Digital mammography. Left breast, medio-lateral oblique projection. 45-year-old patient.
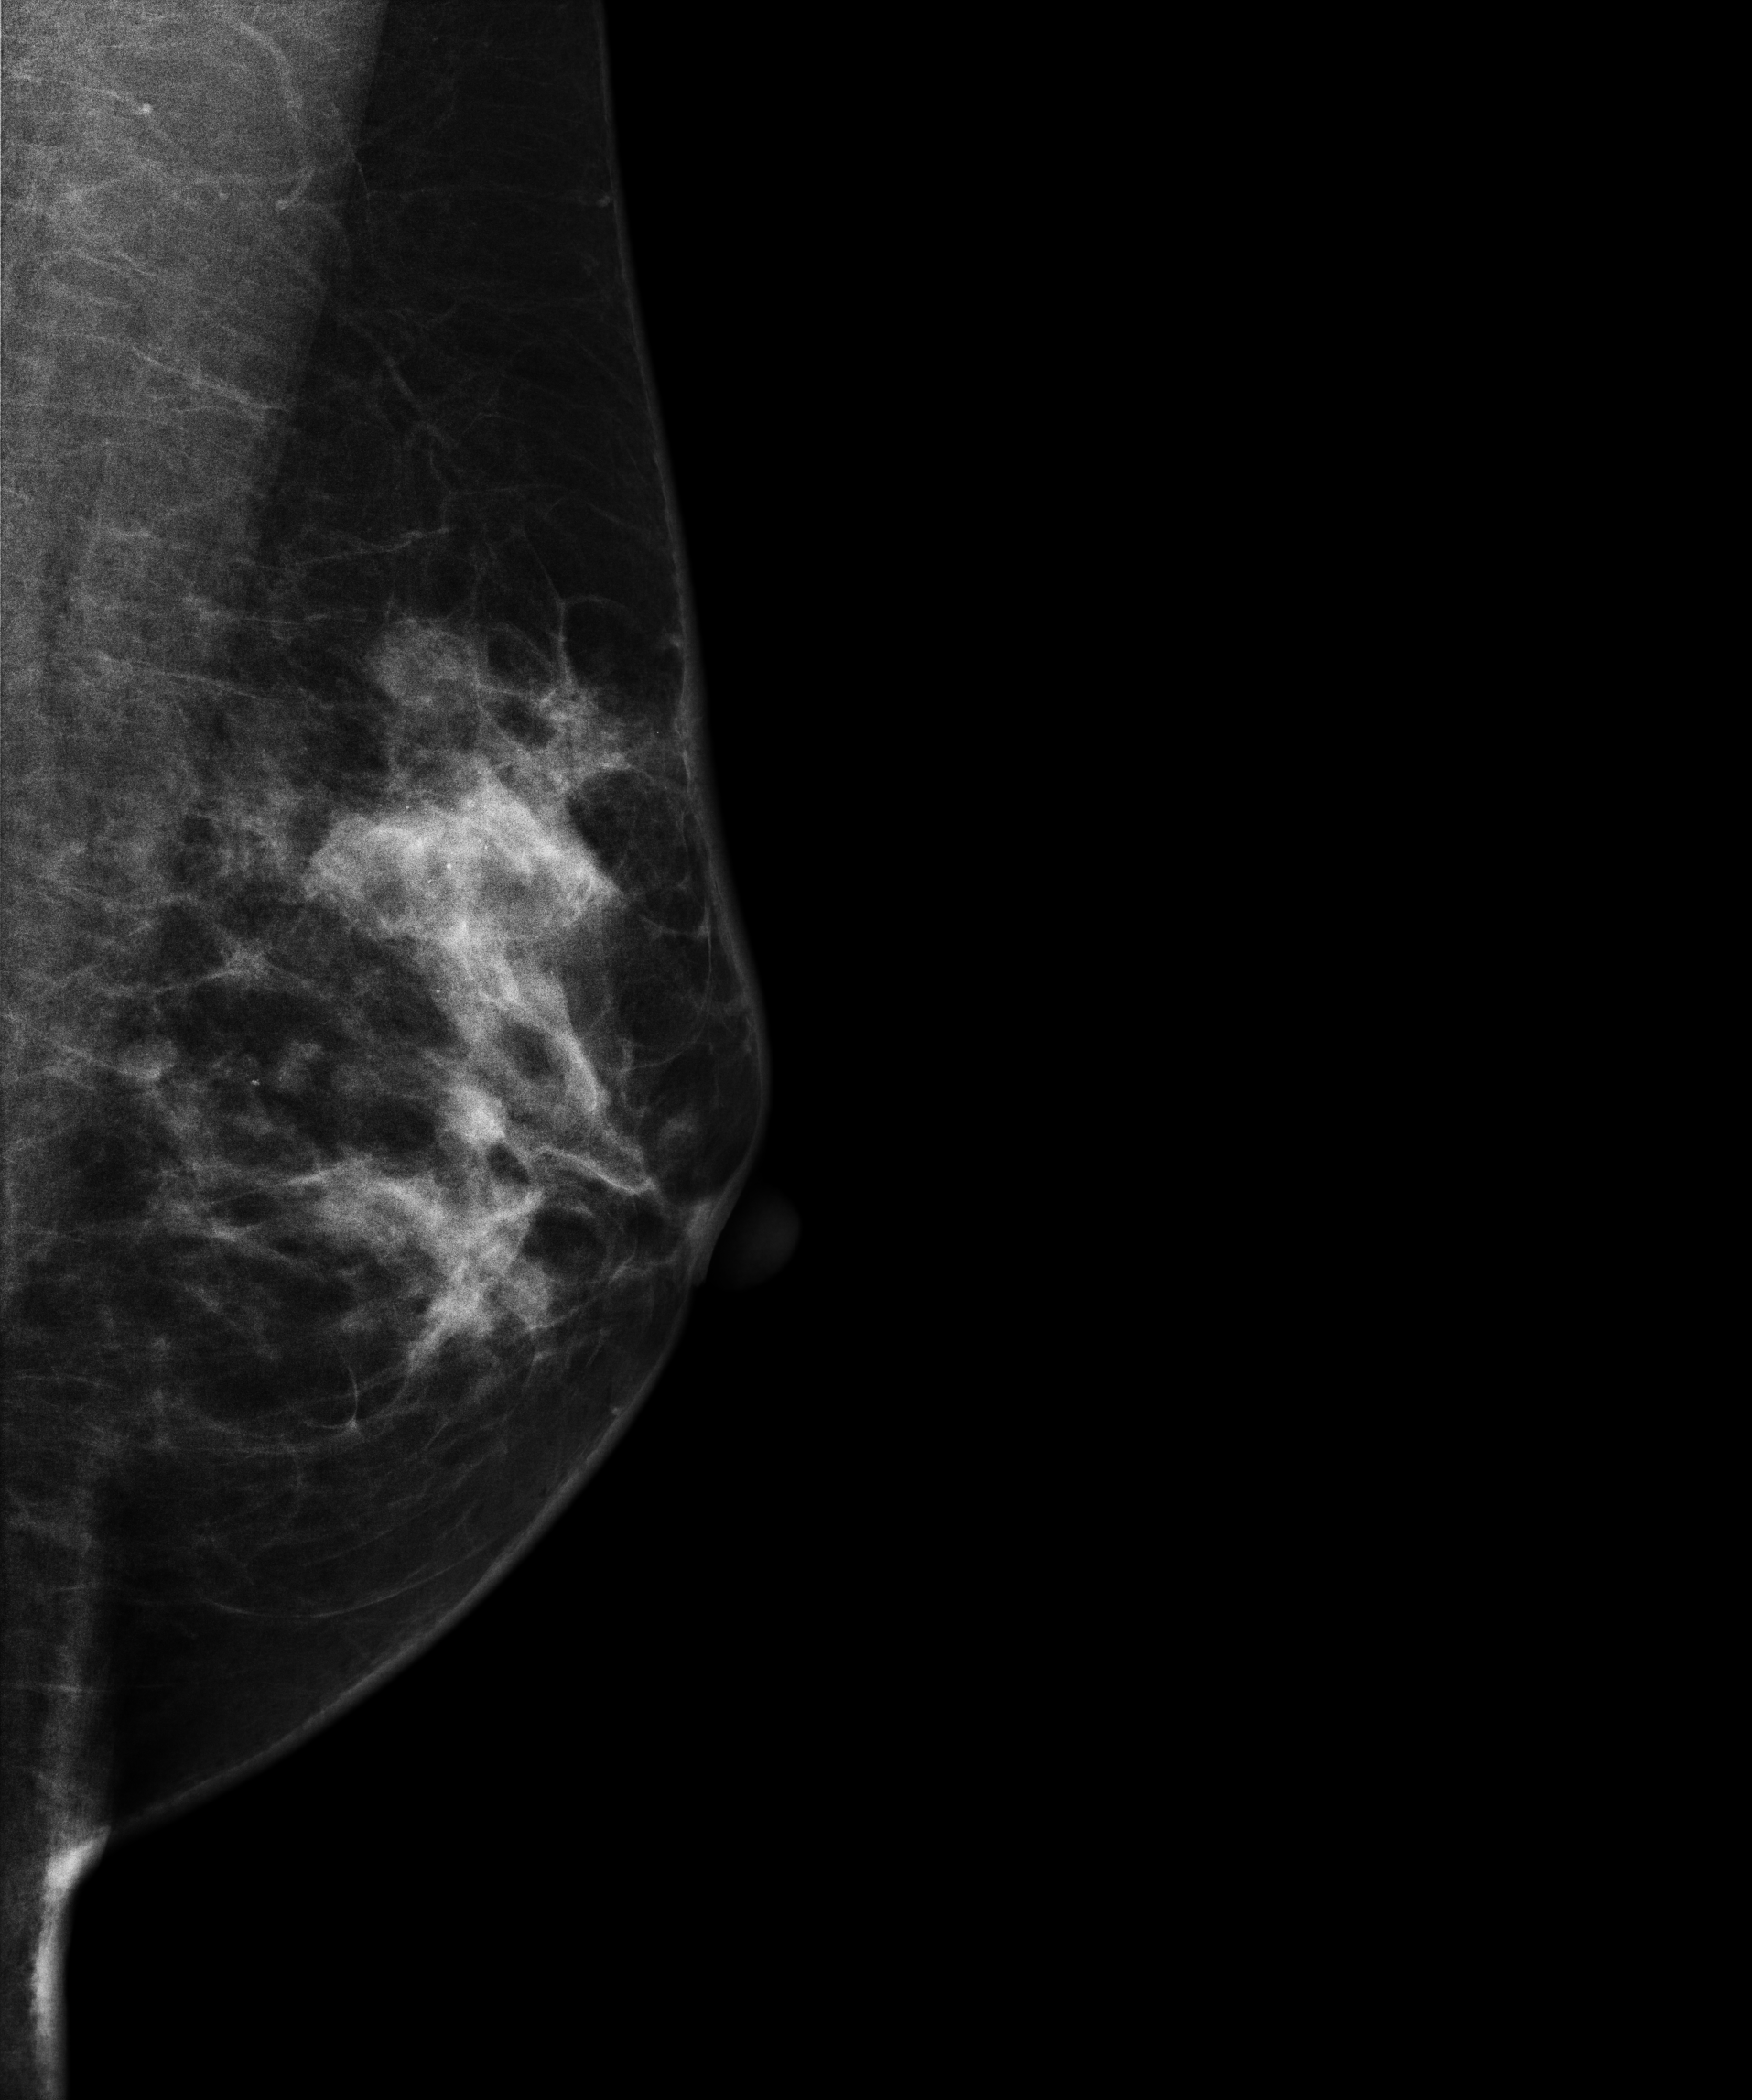
This breast has a mass and calcifications, pathology-confirmed malignant. Molecular subtype: HER2-enriched.